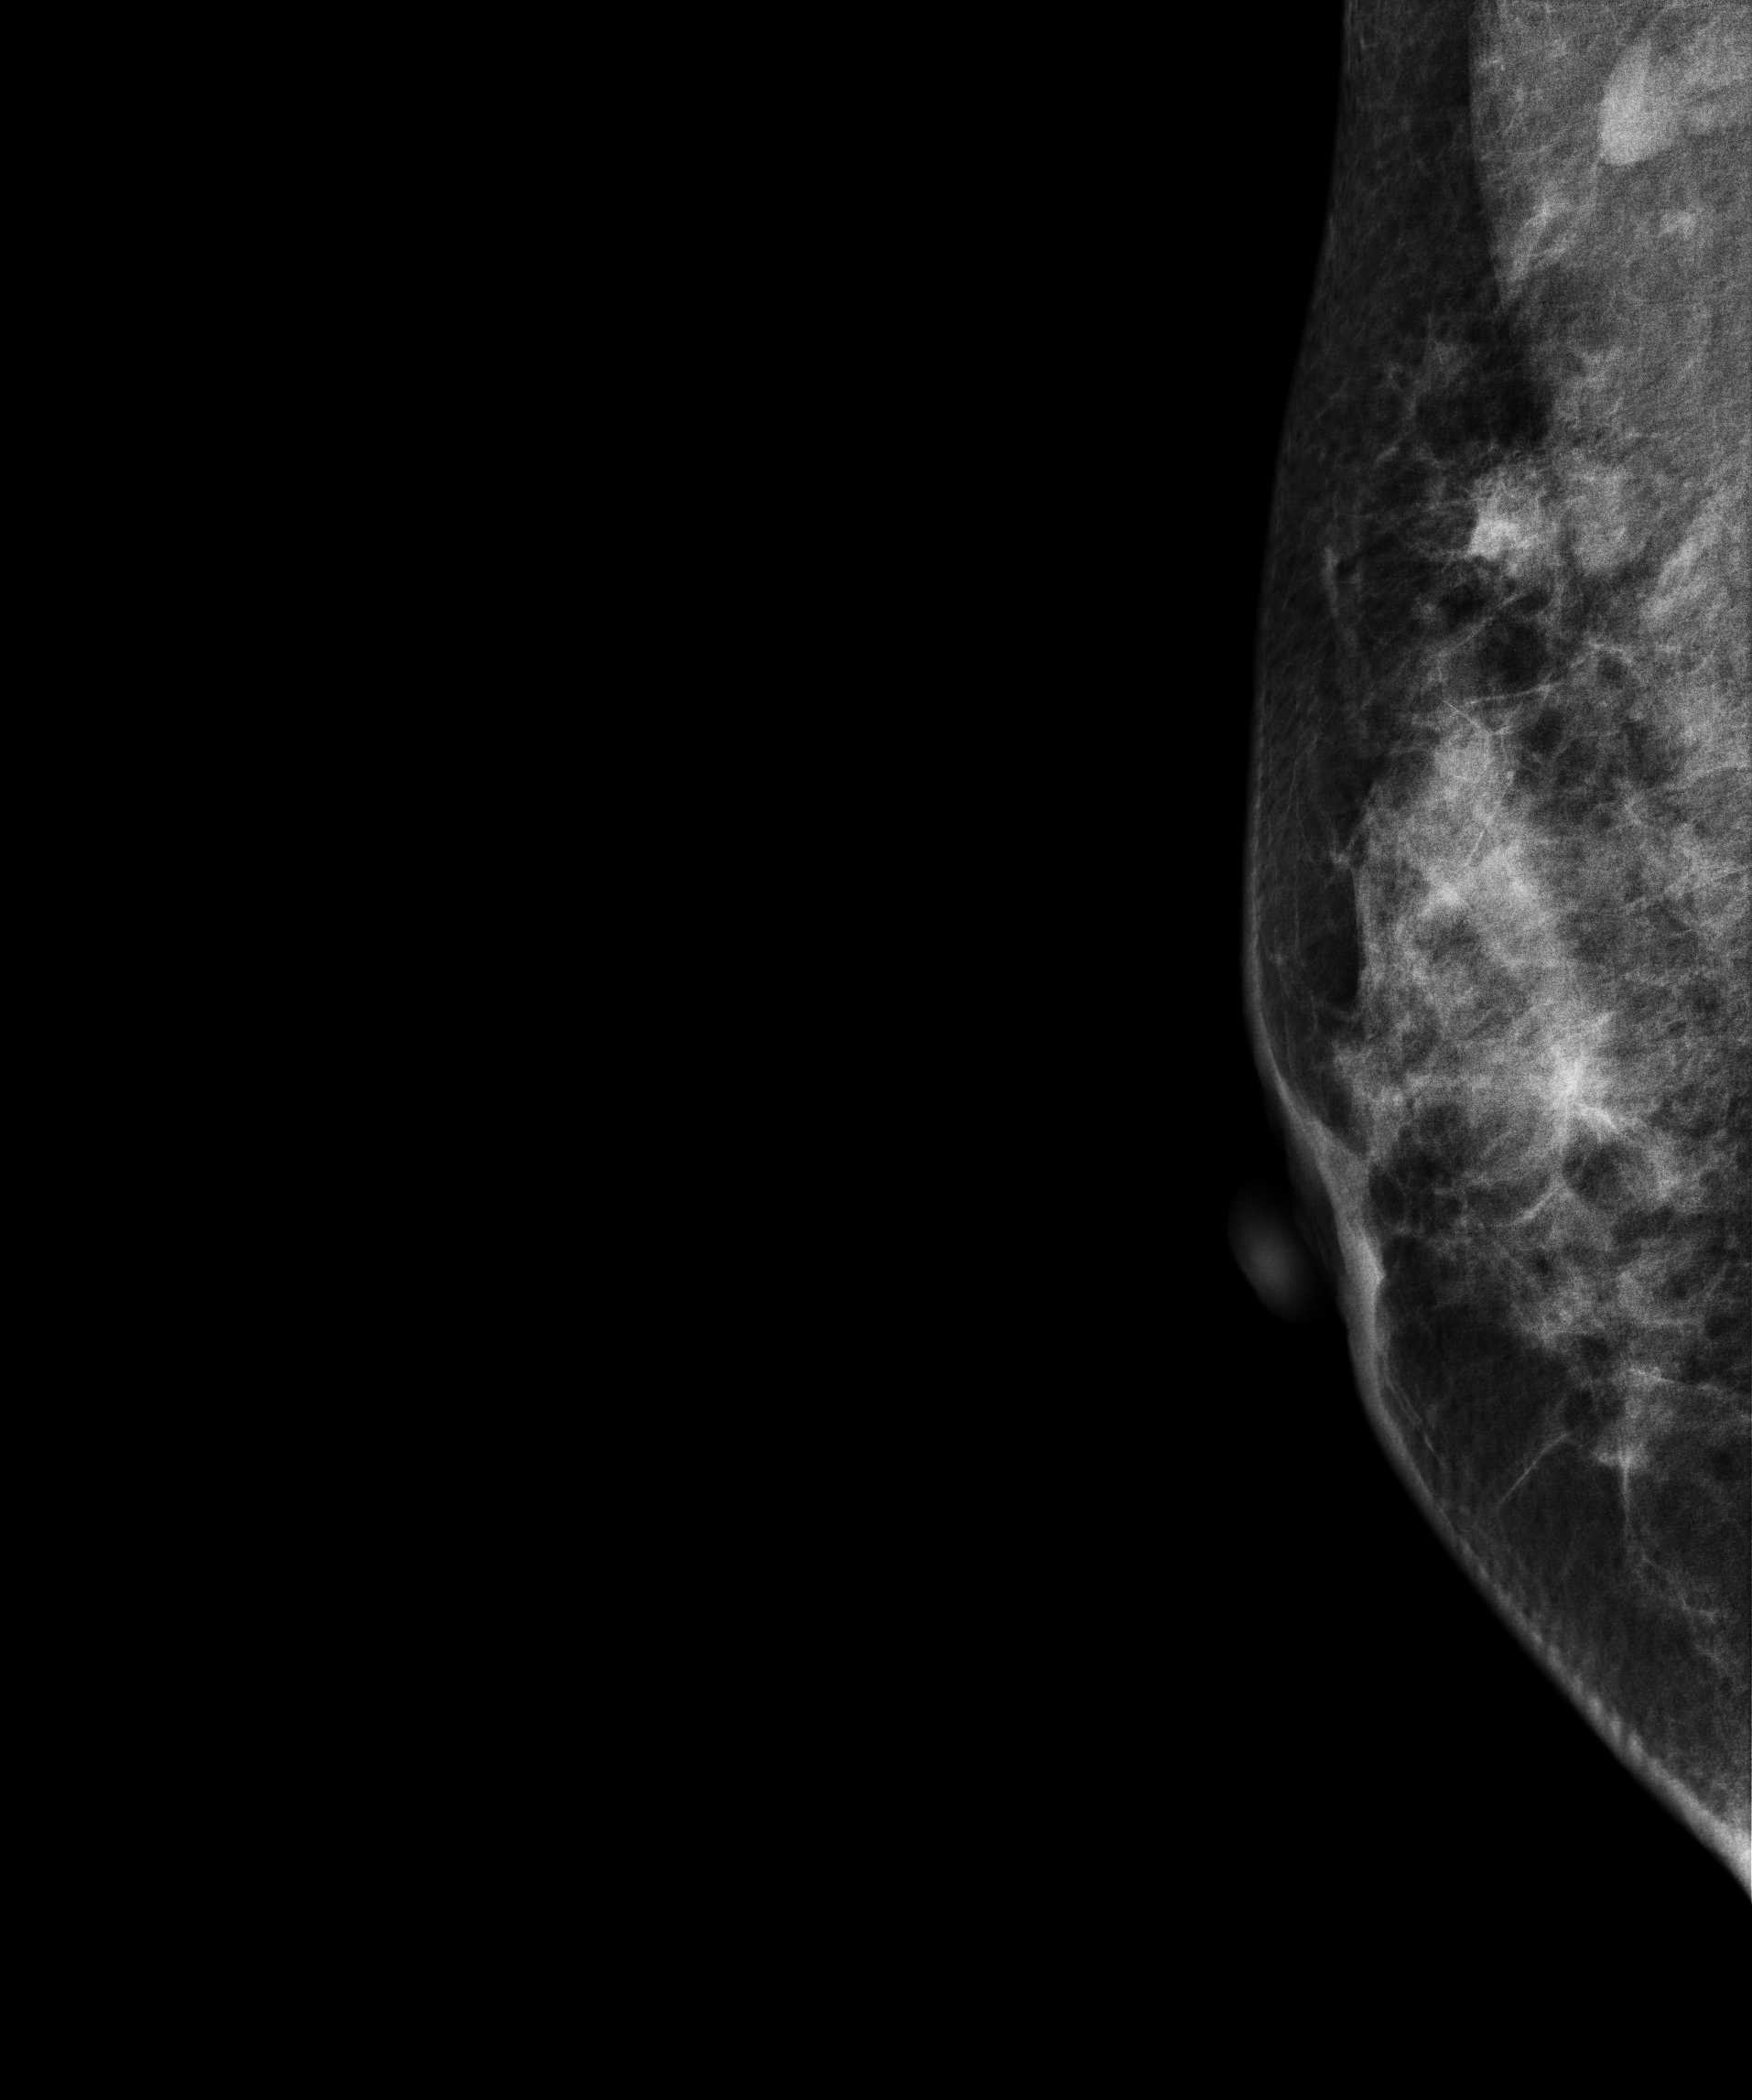
Right-breast mammogram, medio-lateral oblique. 37-year-old patient.
This breast has a mass, biopsy-confirmed malignant. Molecular subtype: luminal B.